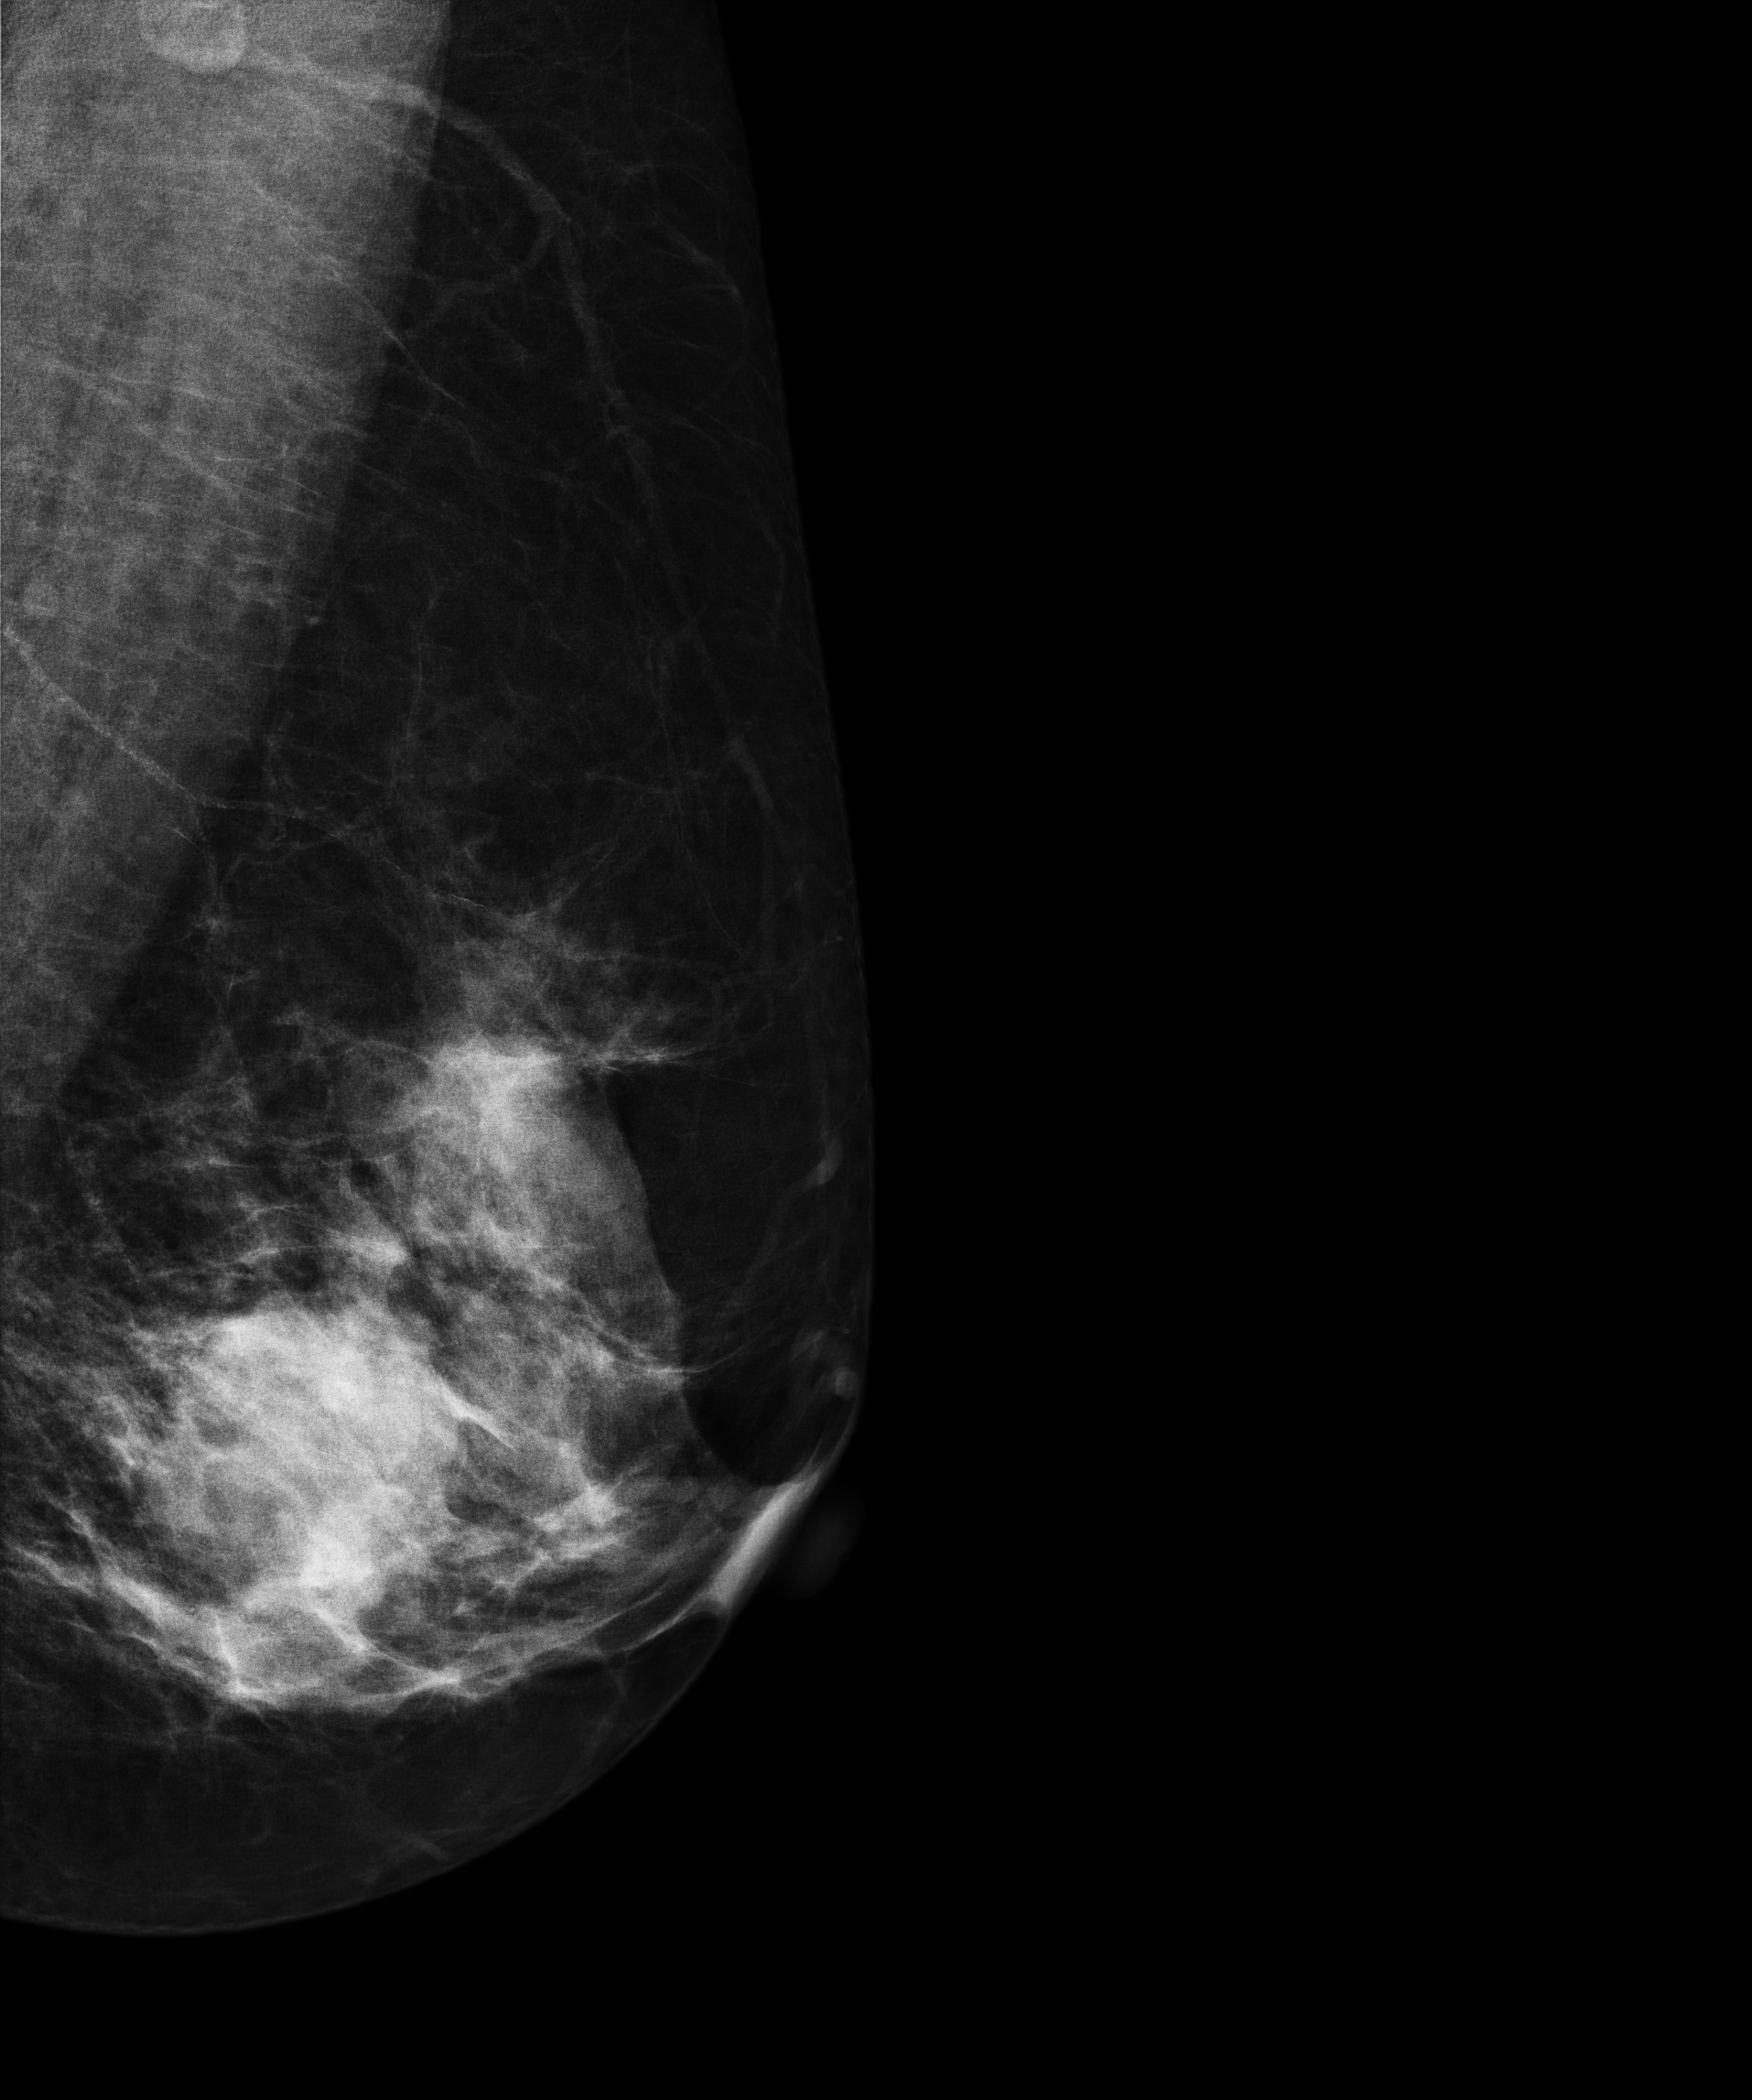
Mammogram, left breast, medio-lateral oblique view. 58-year-old patient.
This breast has a mass, biopsy-confirmed malignant.